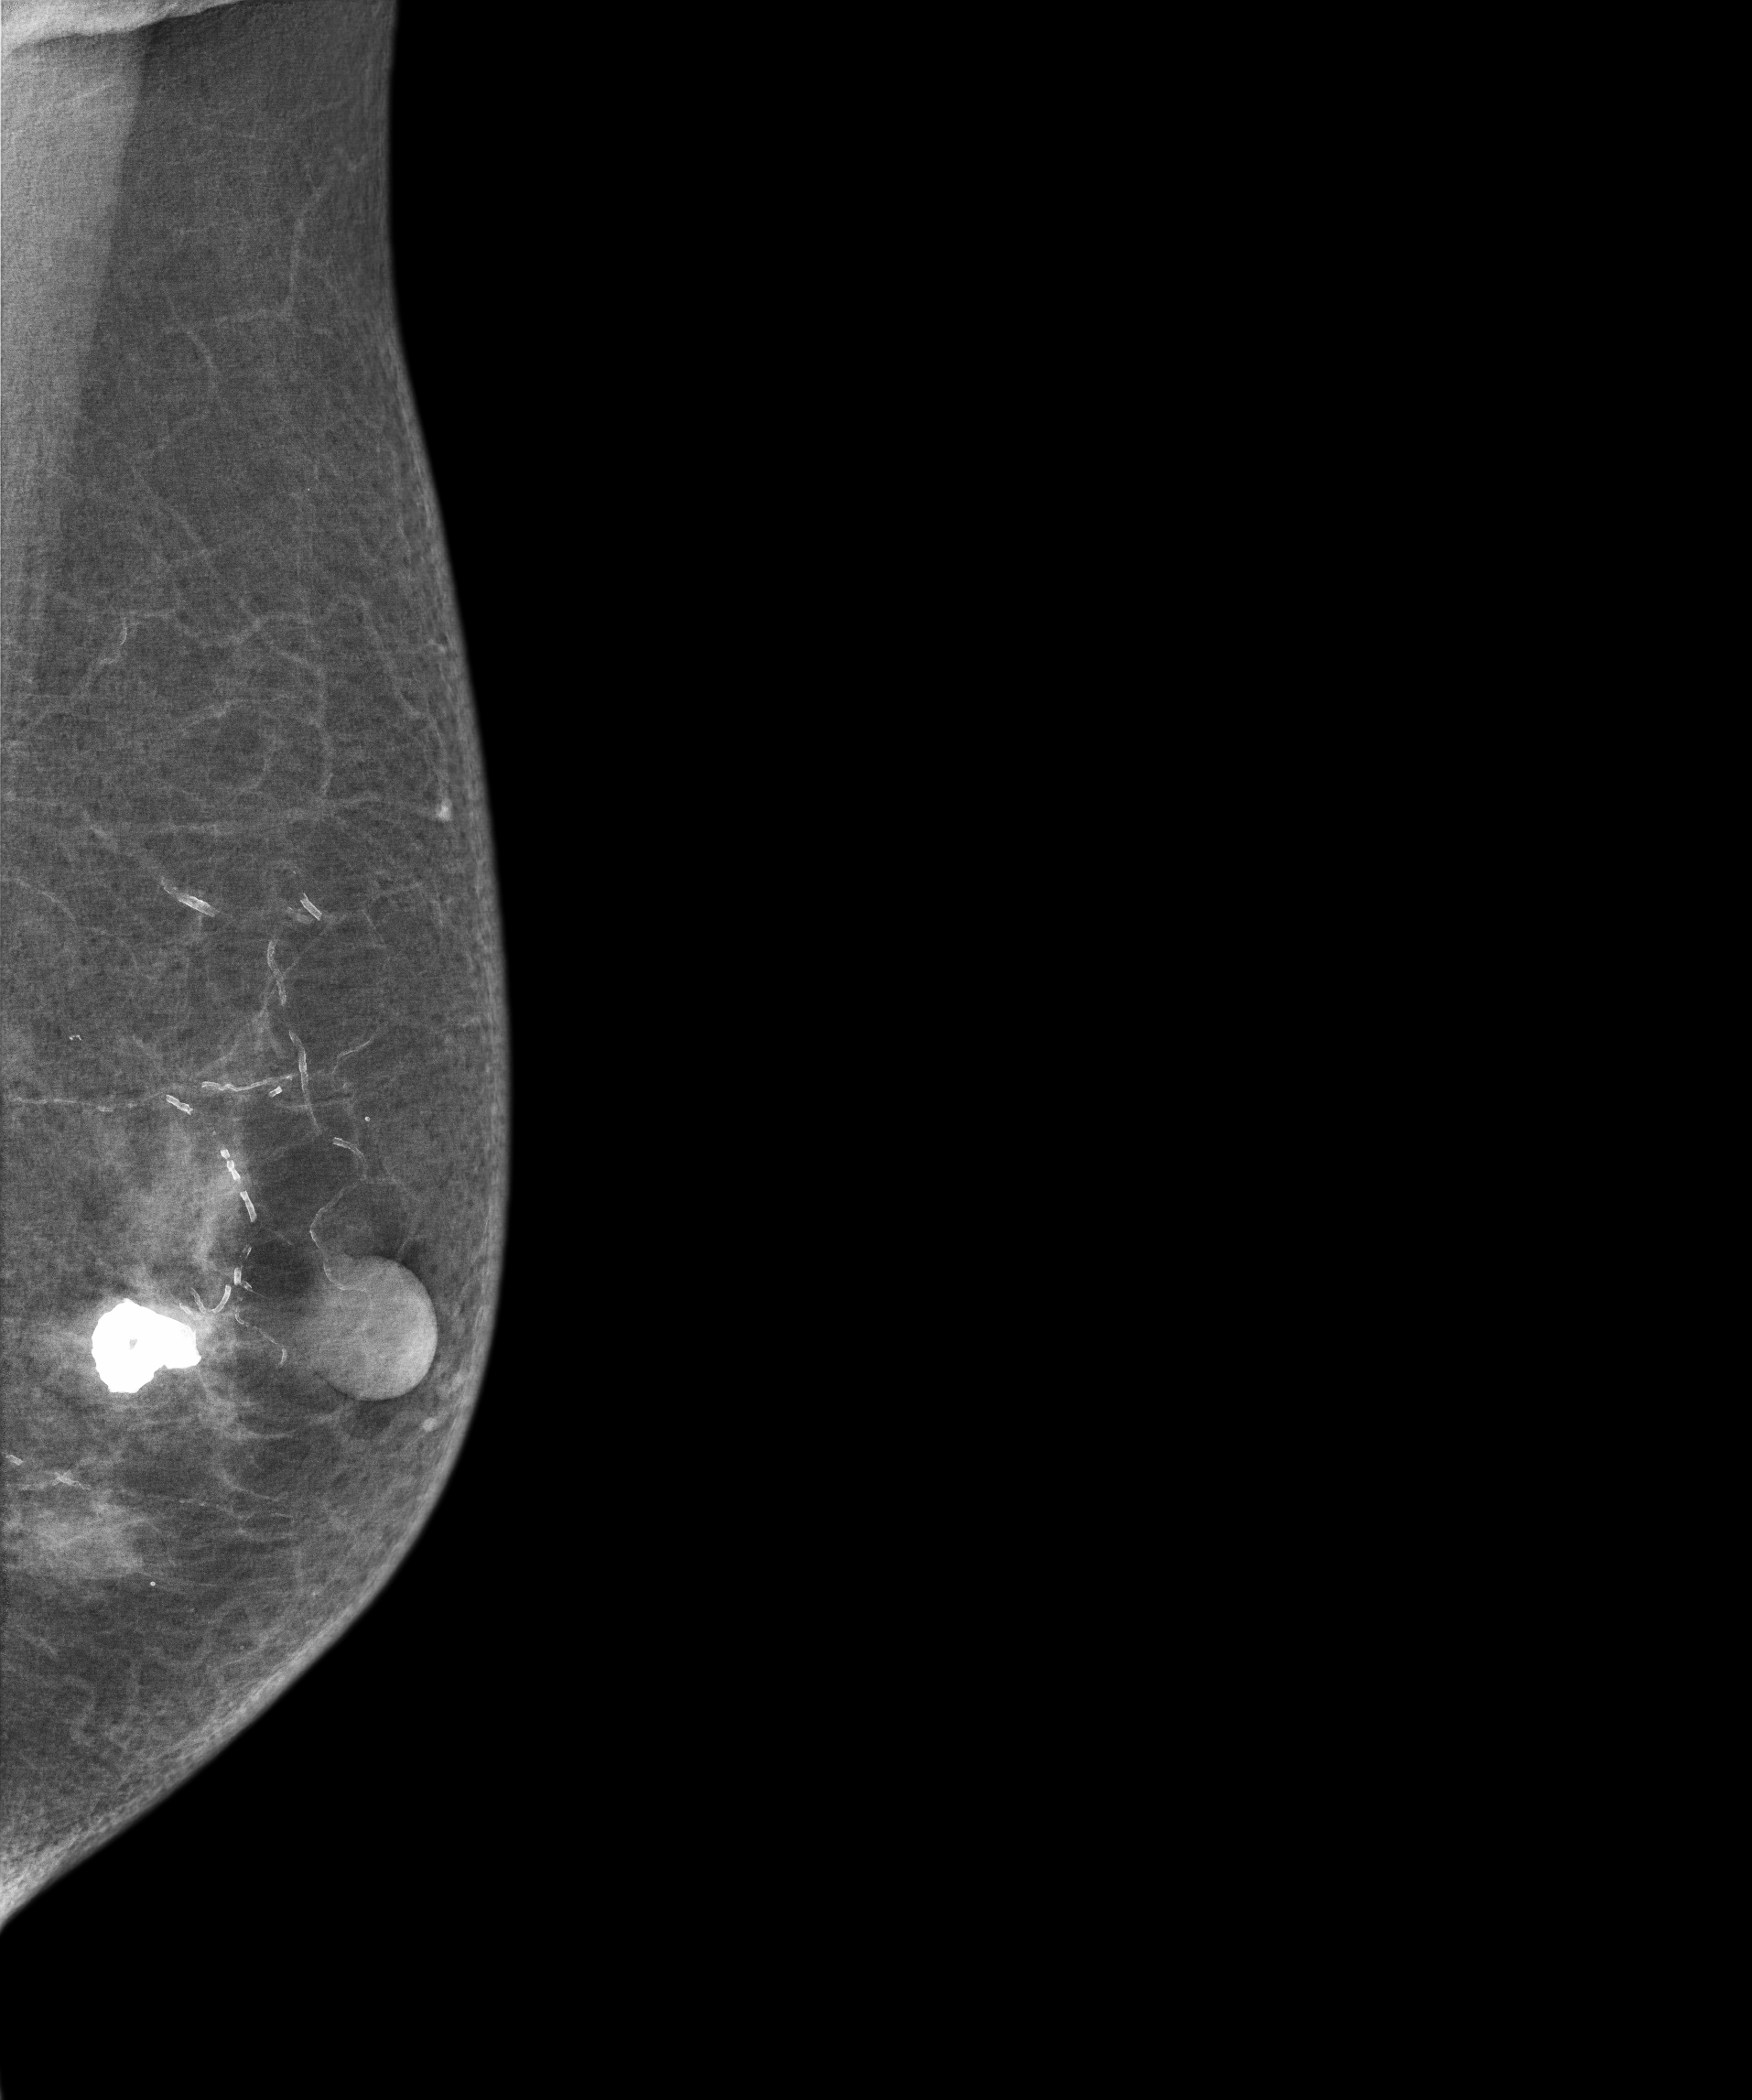
Right-breast mammogram, medio-lateral oblique. Patient age 84.
This breast has a mass, pathology-confirmed benign.